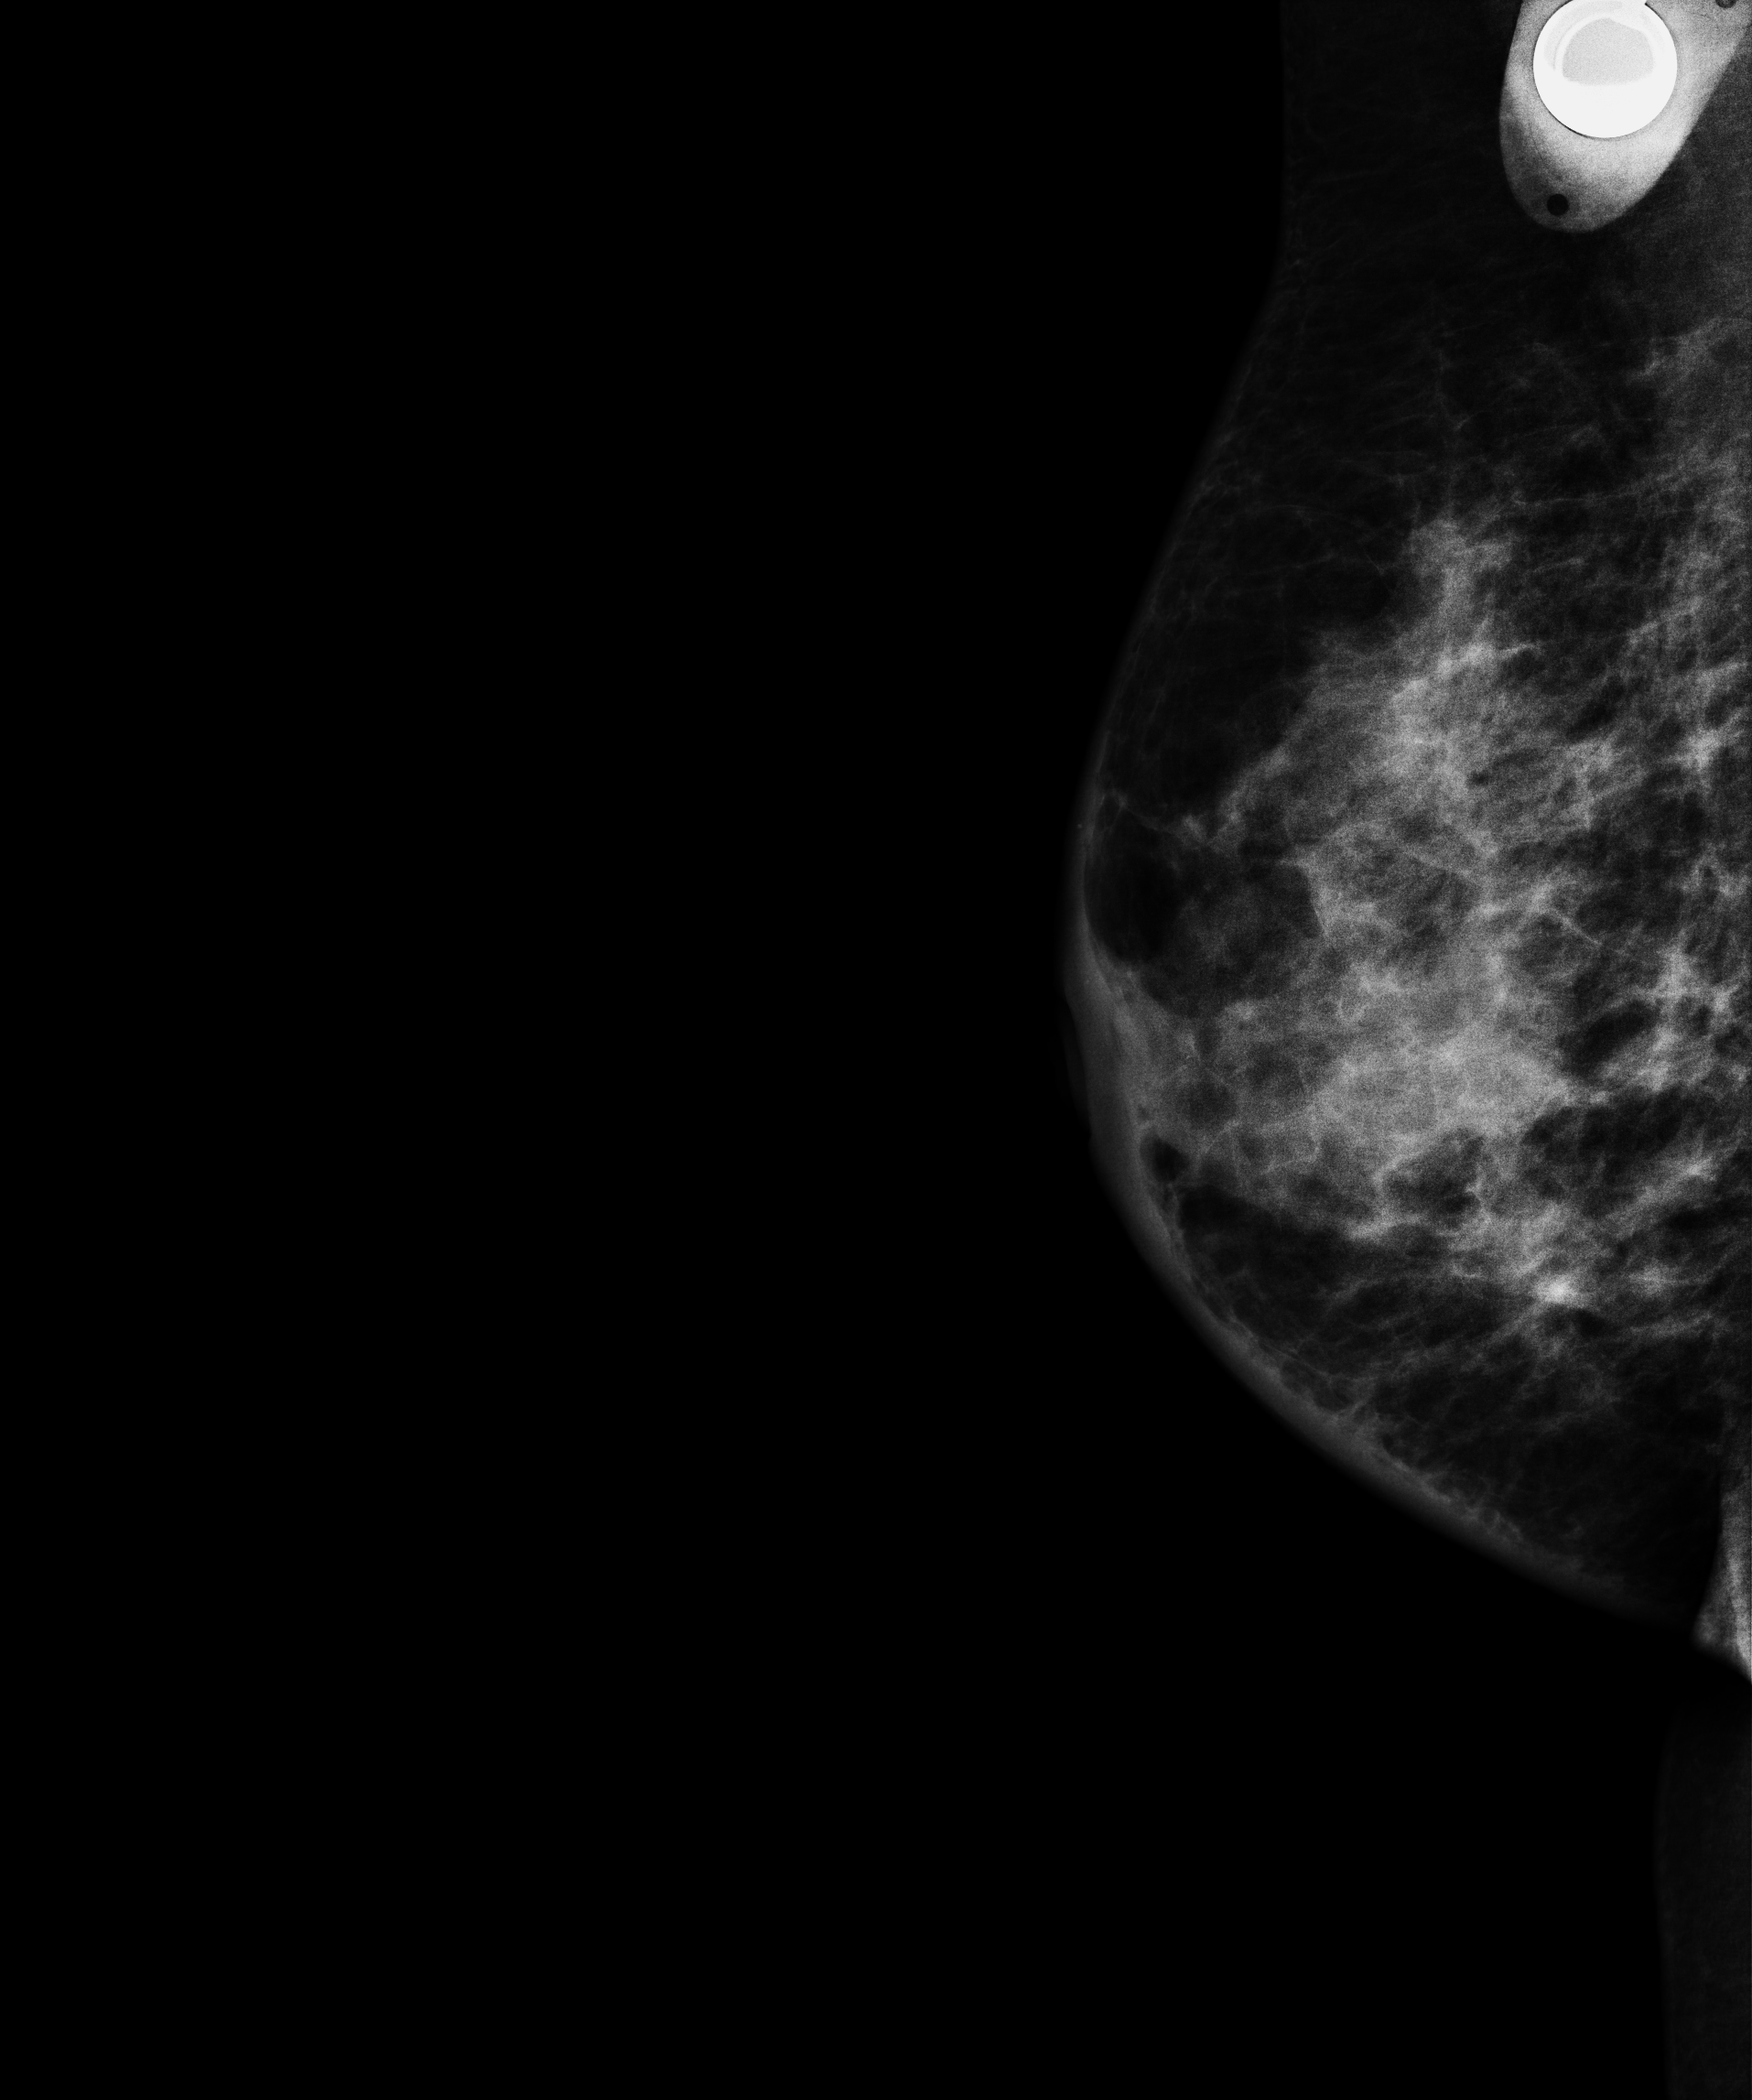
Mammogram — right medio-lateral oblique. 49-year-old patient.
This breast has a mass and calcifications, biopsy-proven malignant. Molecular subtype: luminal B.